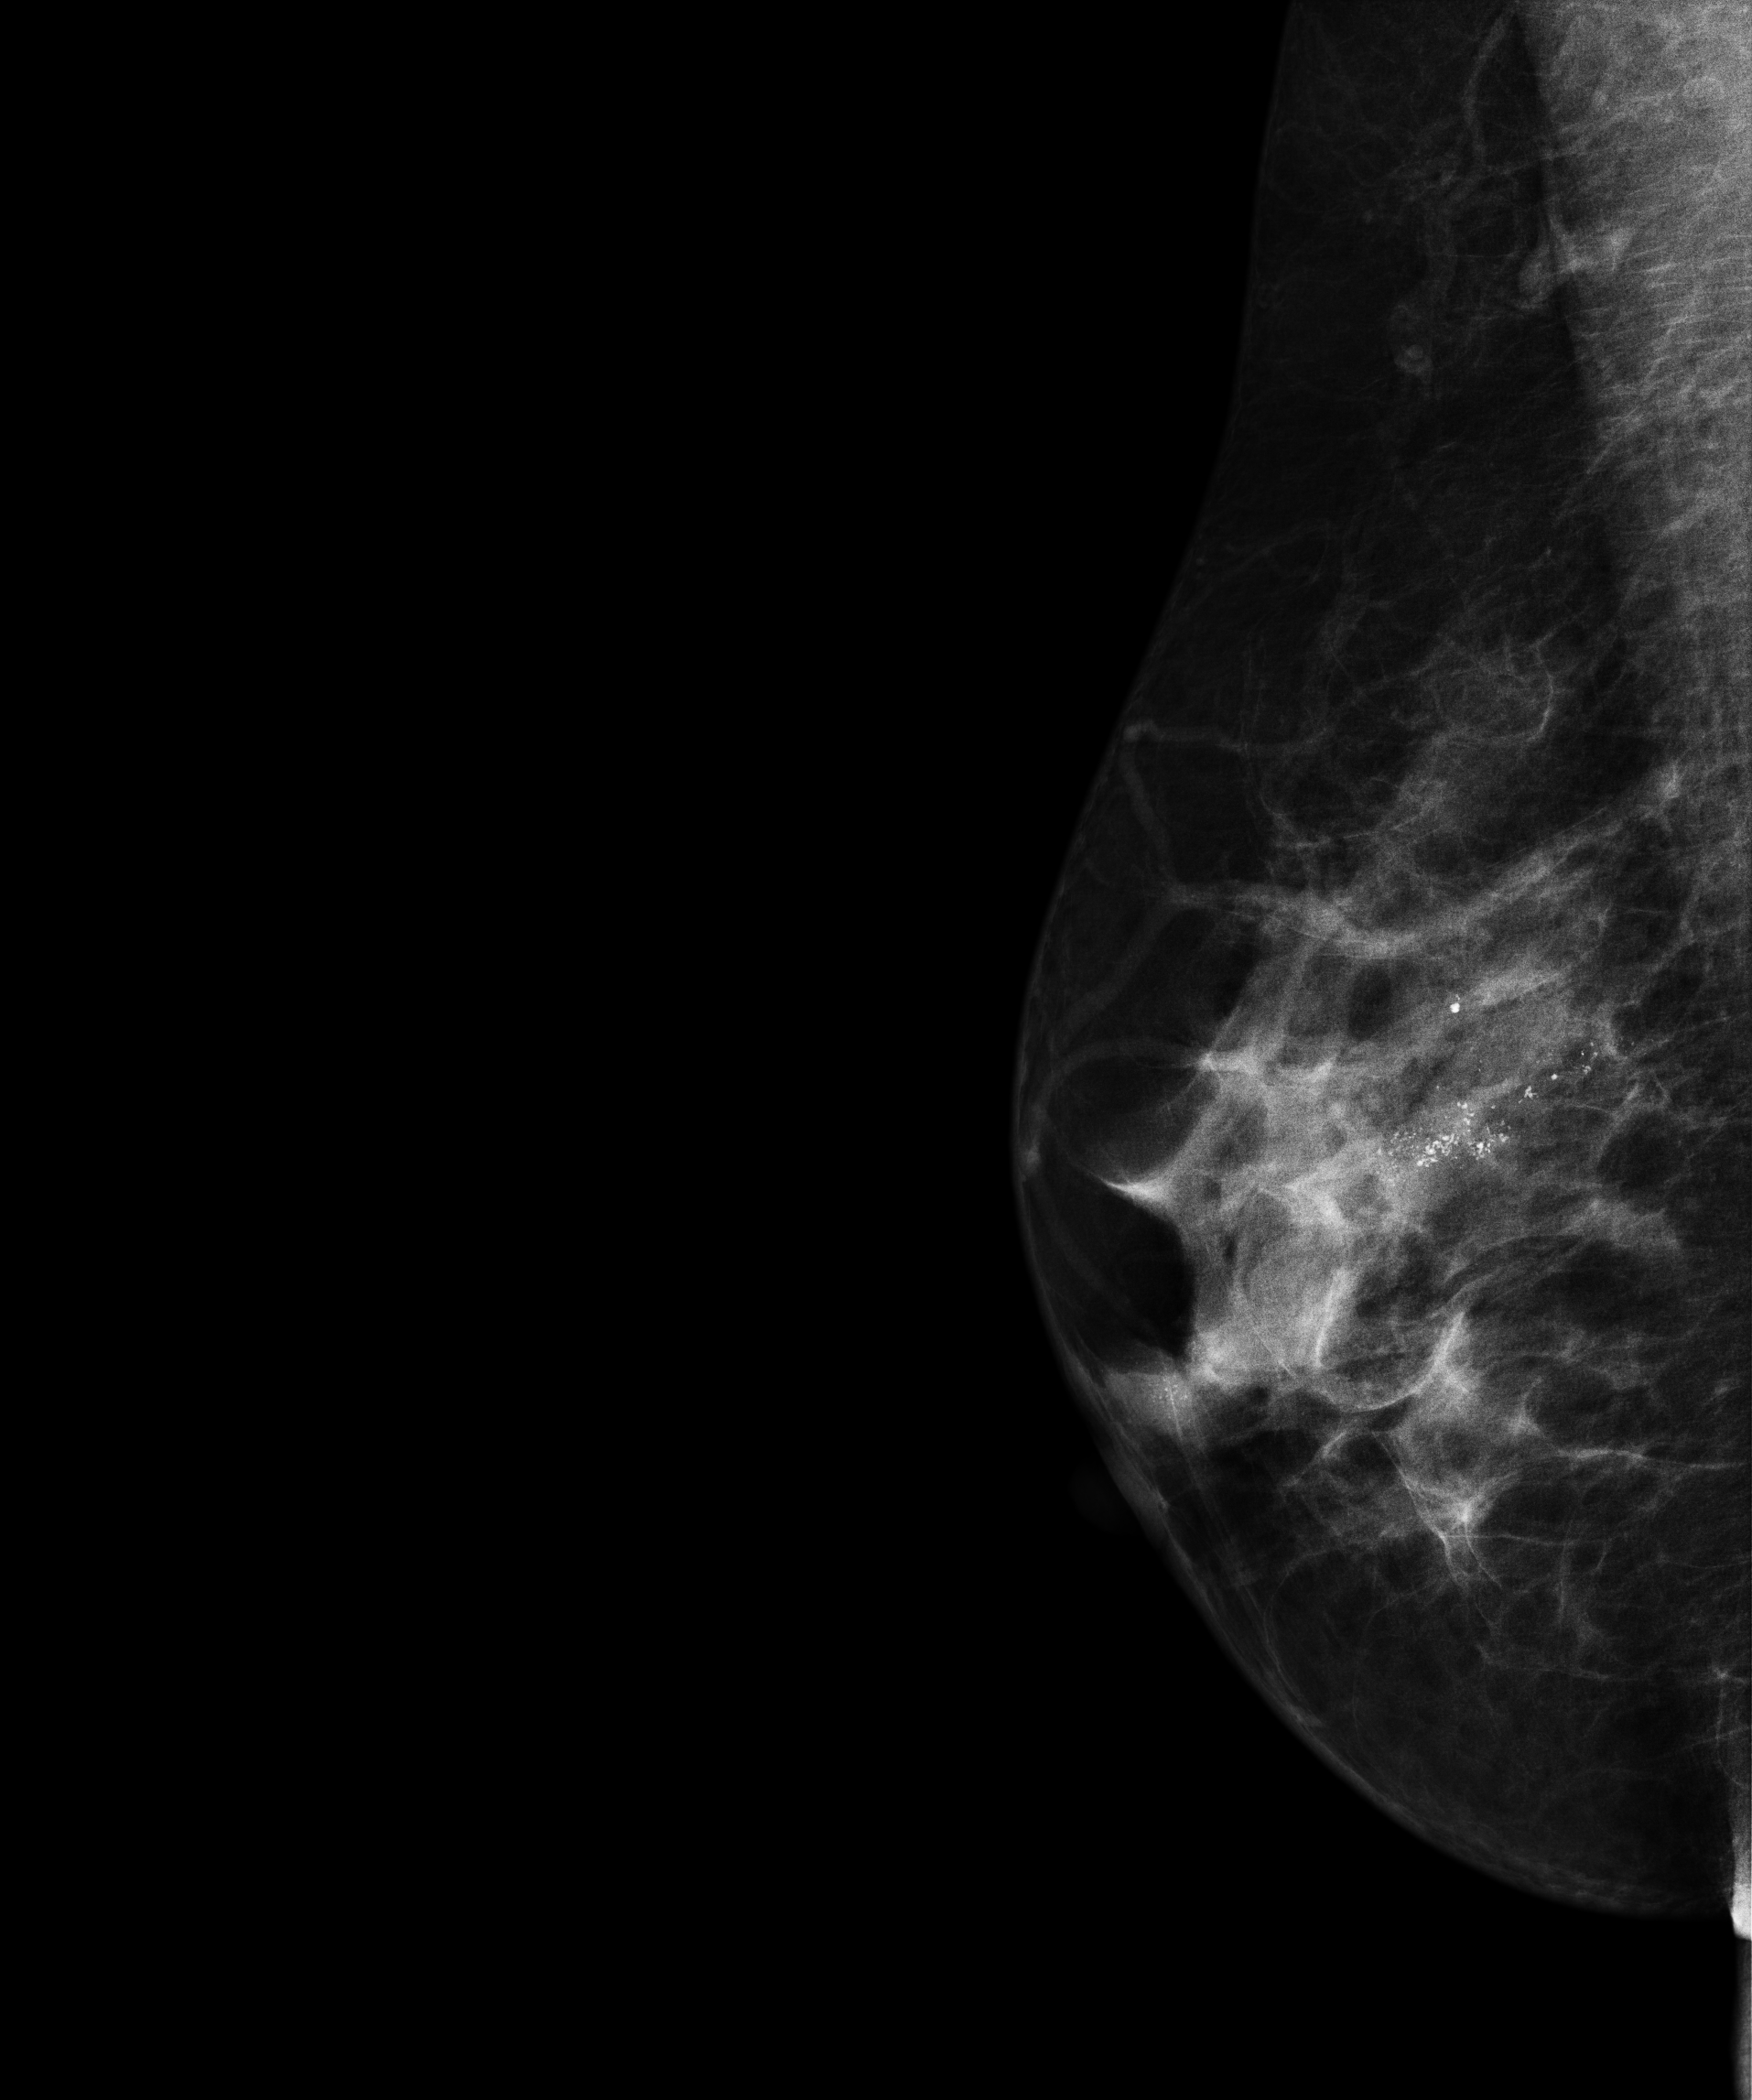
Medio-lateral oblique mammogram of the right breast. 46 y/o patient.
This breast has calcifications, histologically confirmed malignant.